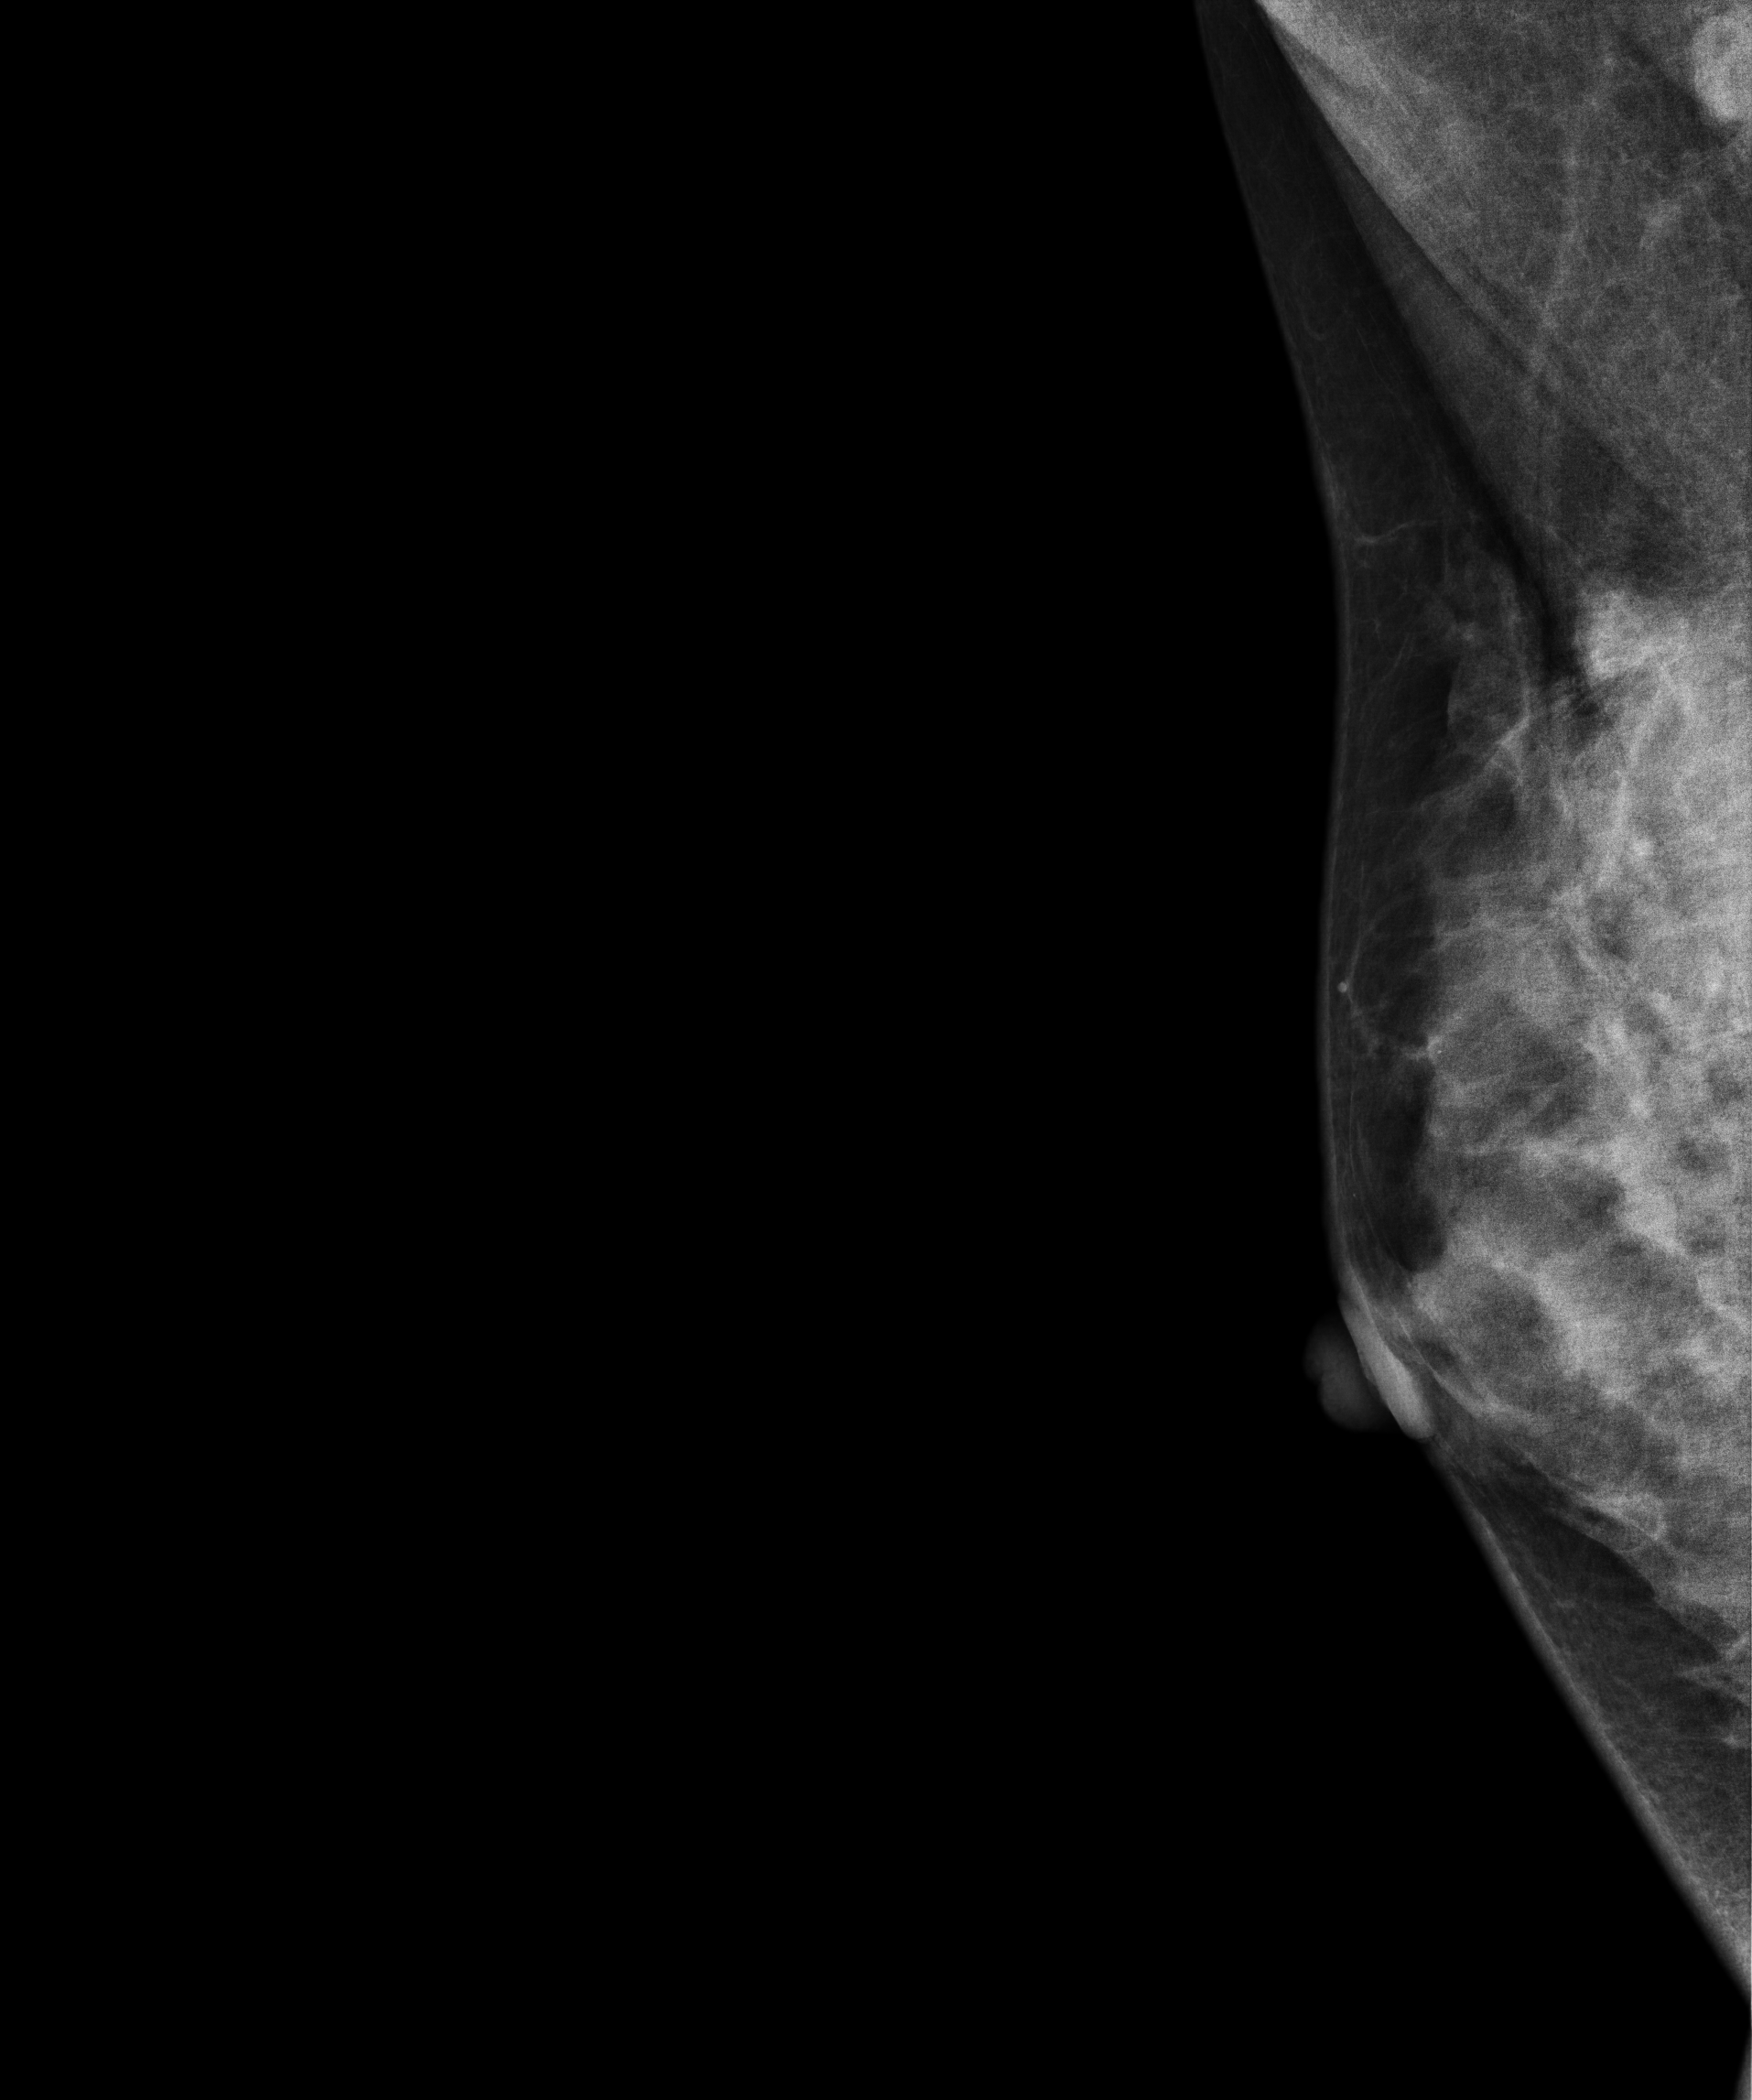
Mammogram, right breast, medio-lateral oblique view. Patient age 27.
This breast has a mass, biopsy-confirmed malignant. Molecular subtype: luminal B.